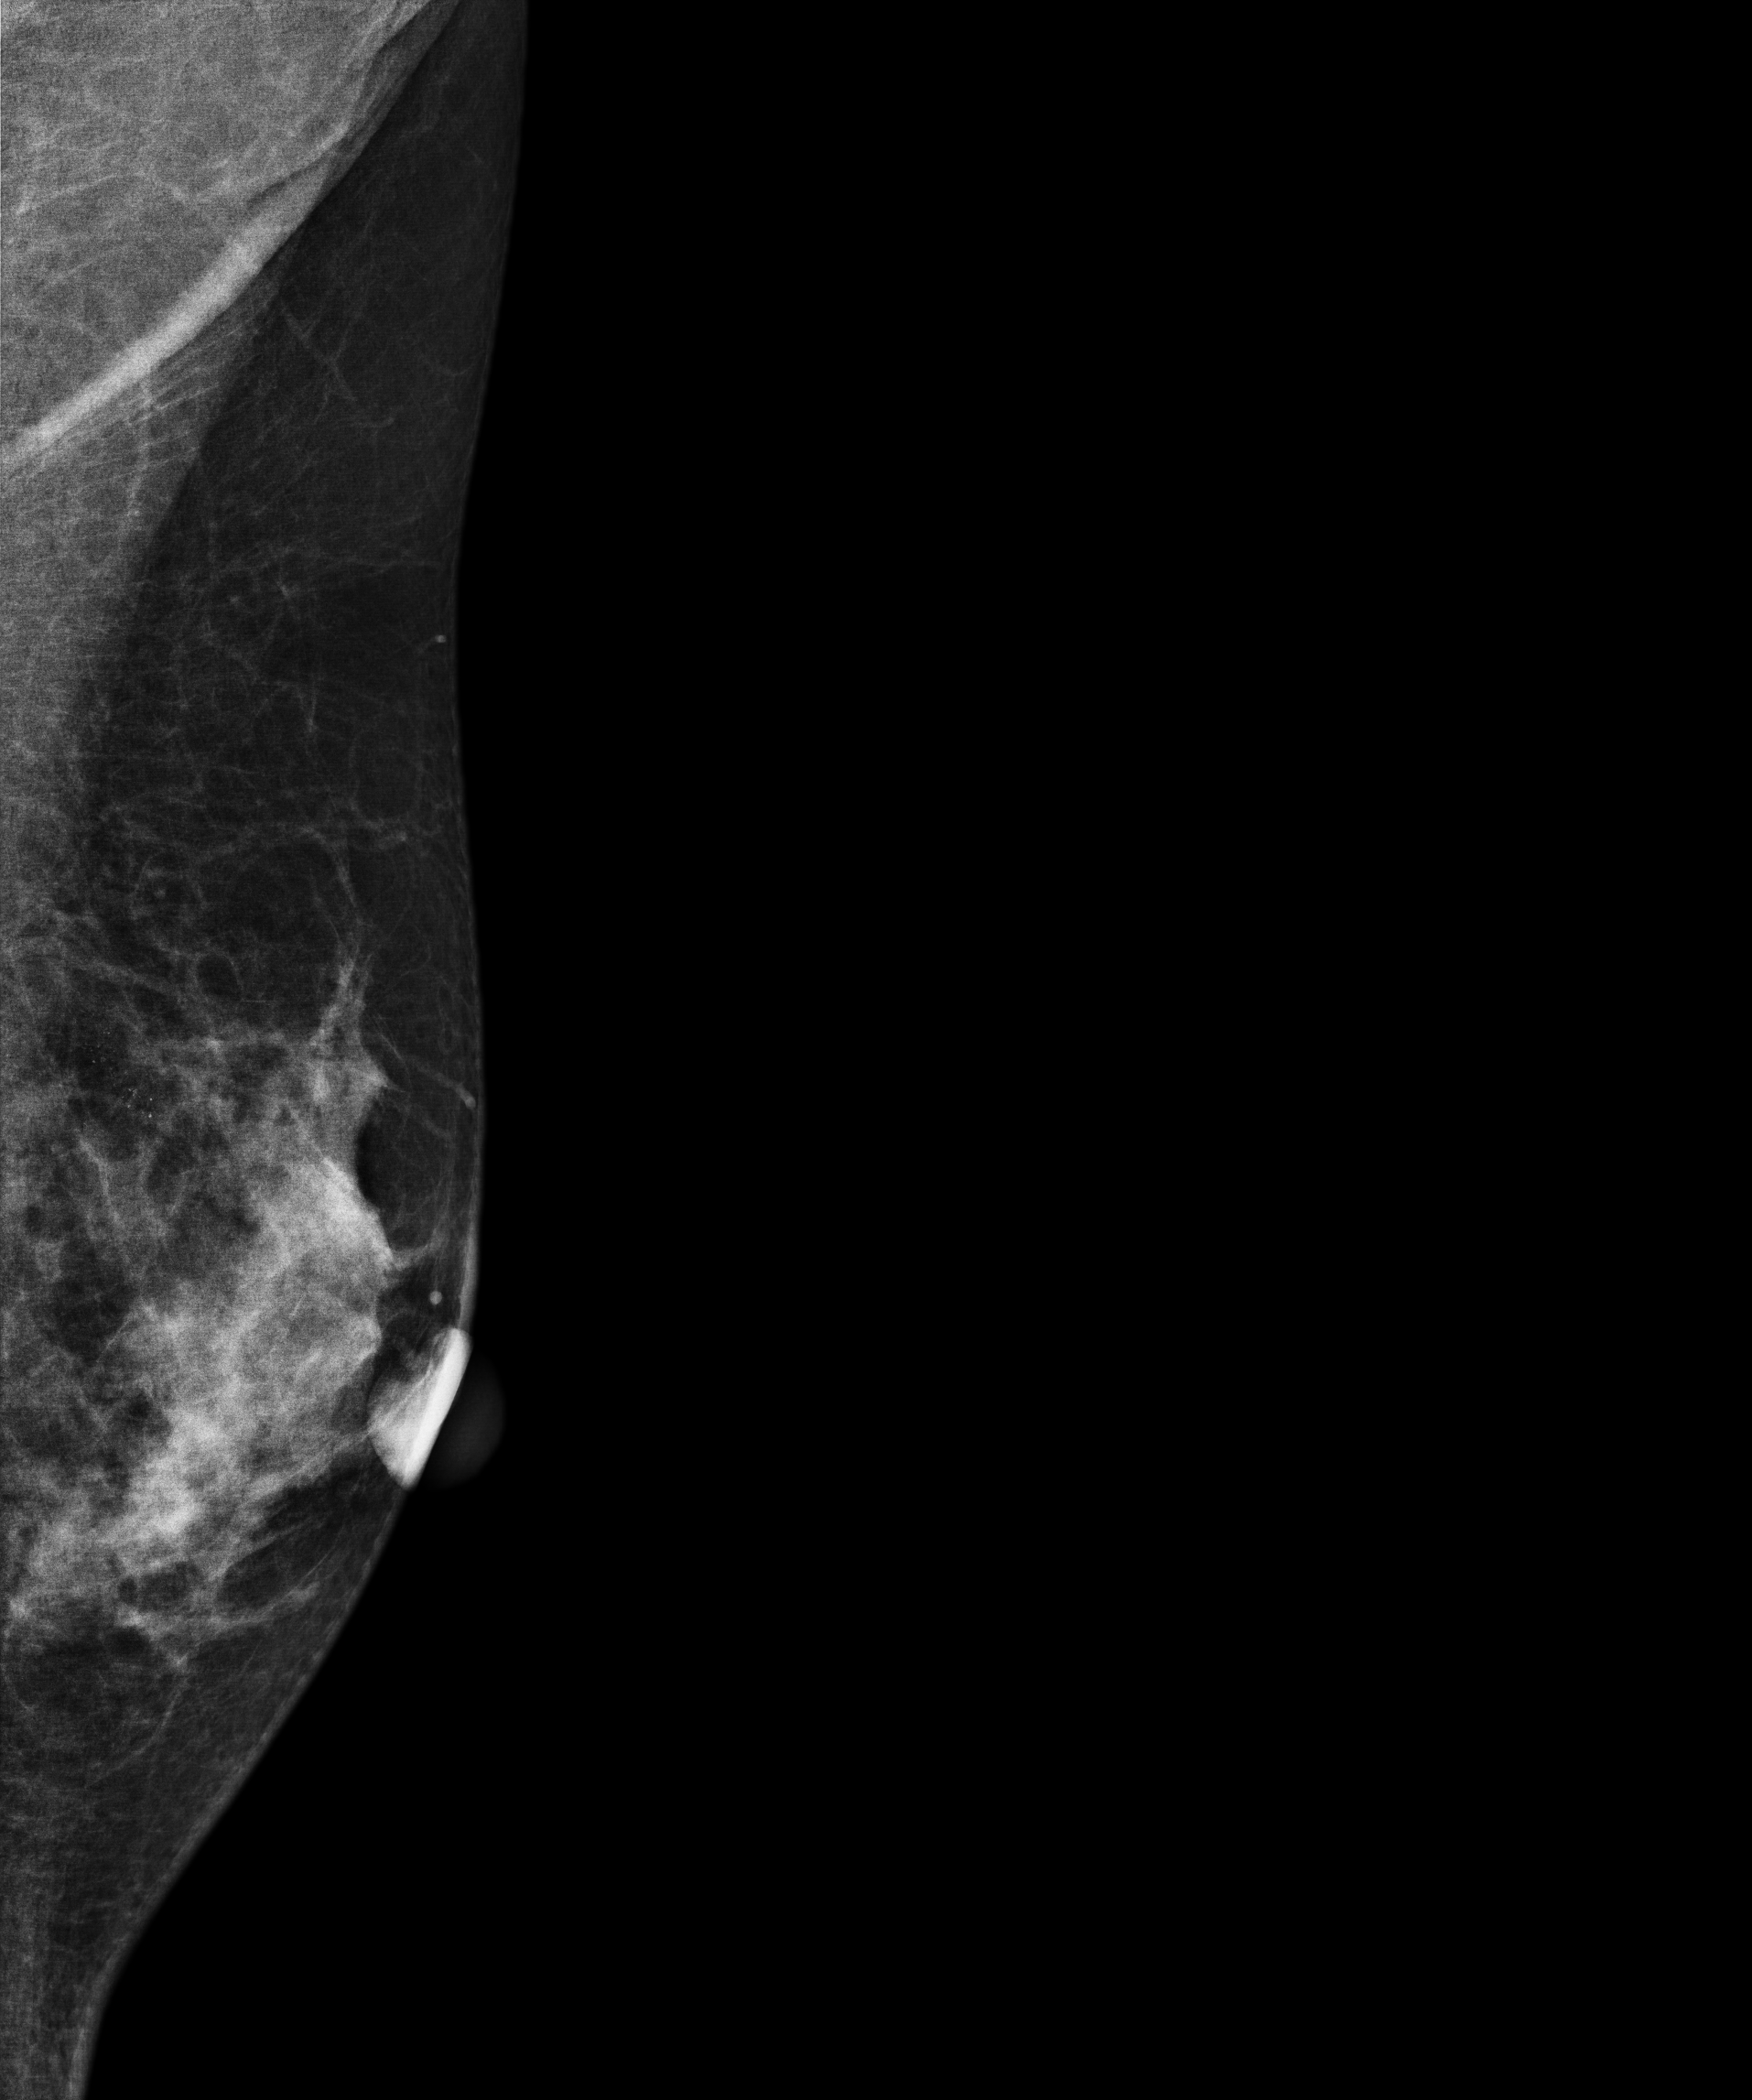
MLO mammogram of the left breast. 43 y/o patient.
This breast has calcifications, biopsy-confirmed benign.